Left-breast mammogram, cranio-caudal. Patient age 42.
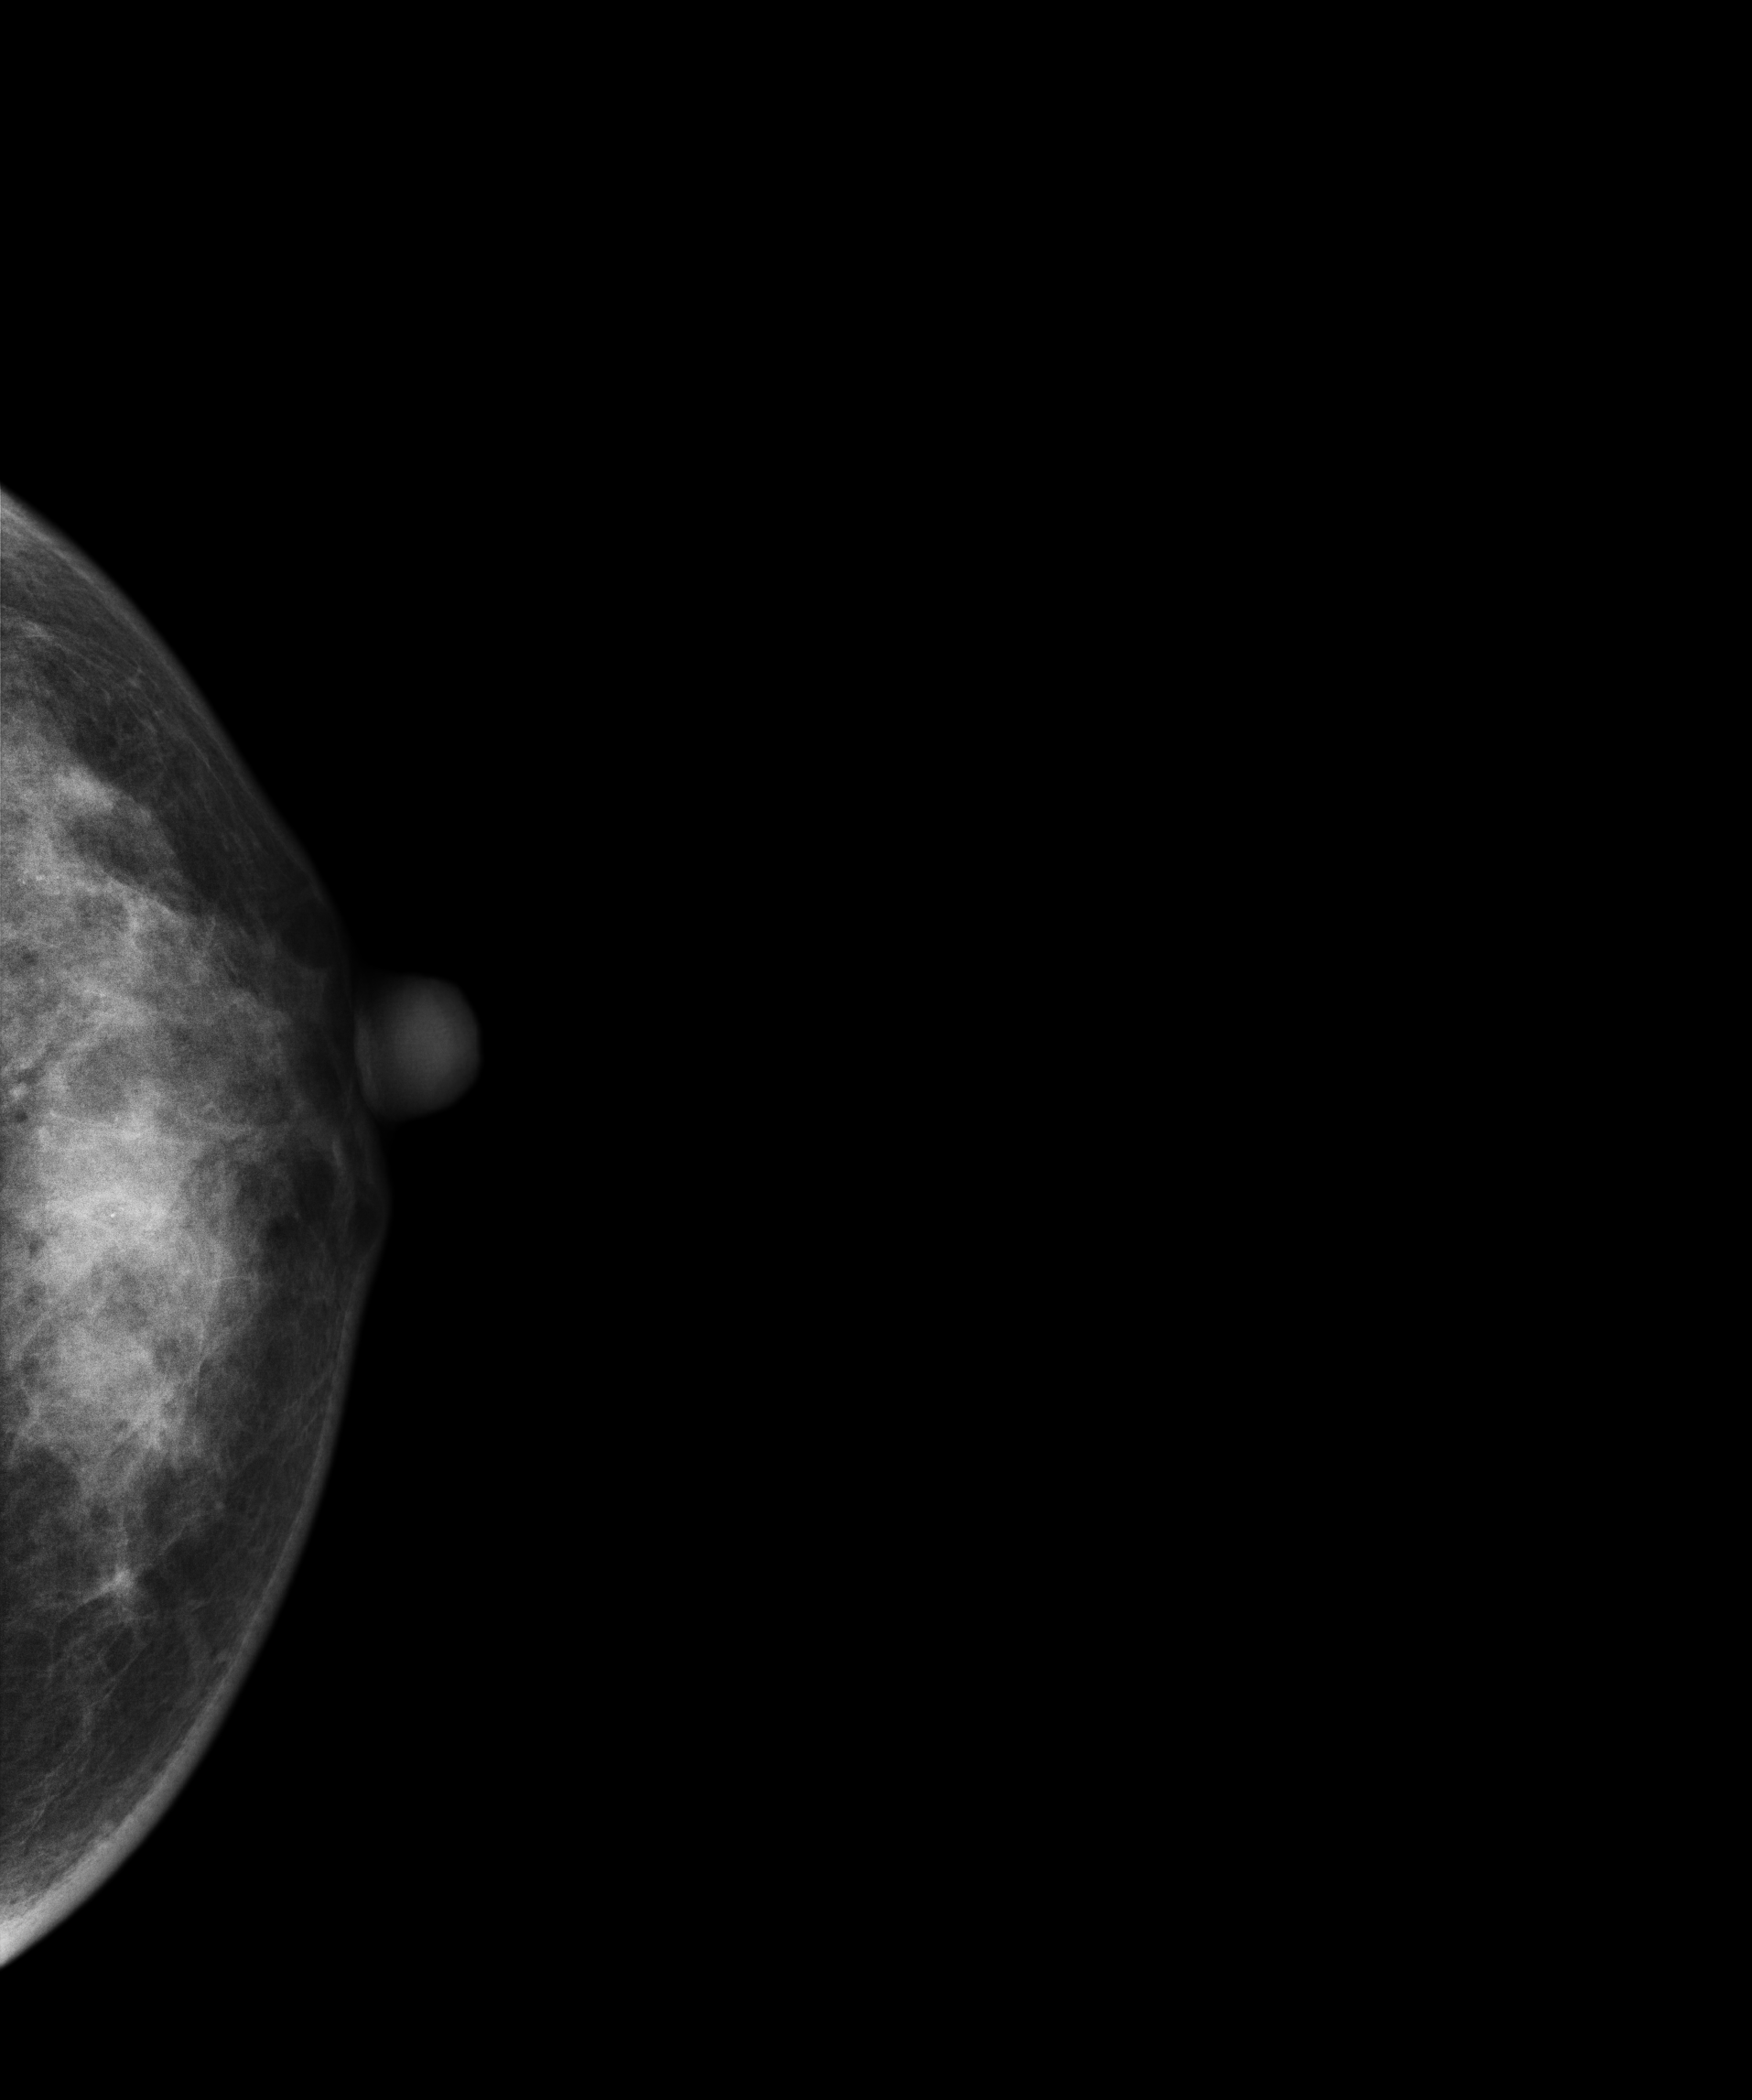
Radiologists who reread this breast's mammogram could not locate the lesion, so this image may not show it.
This breast has a mass and calcifications, pathology-confirmed malignant.